Mammogram — left cranio-caudal. 36-year-old patient.
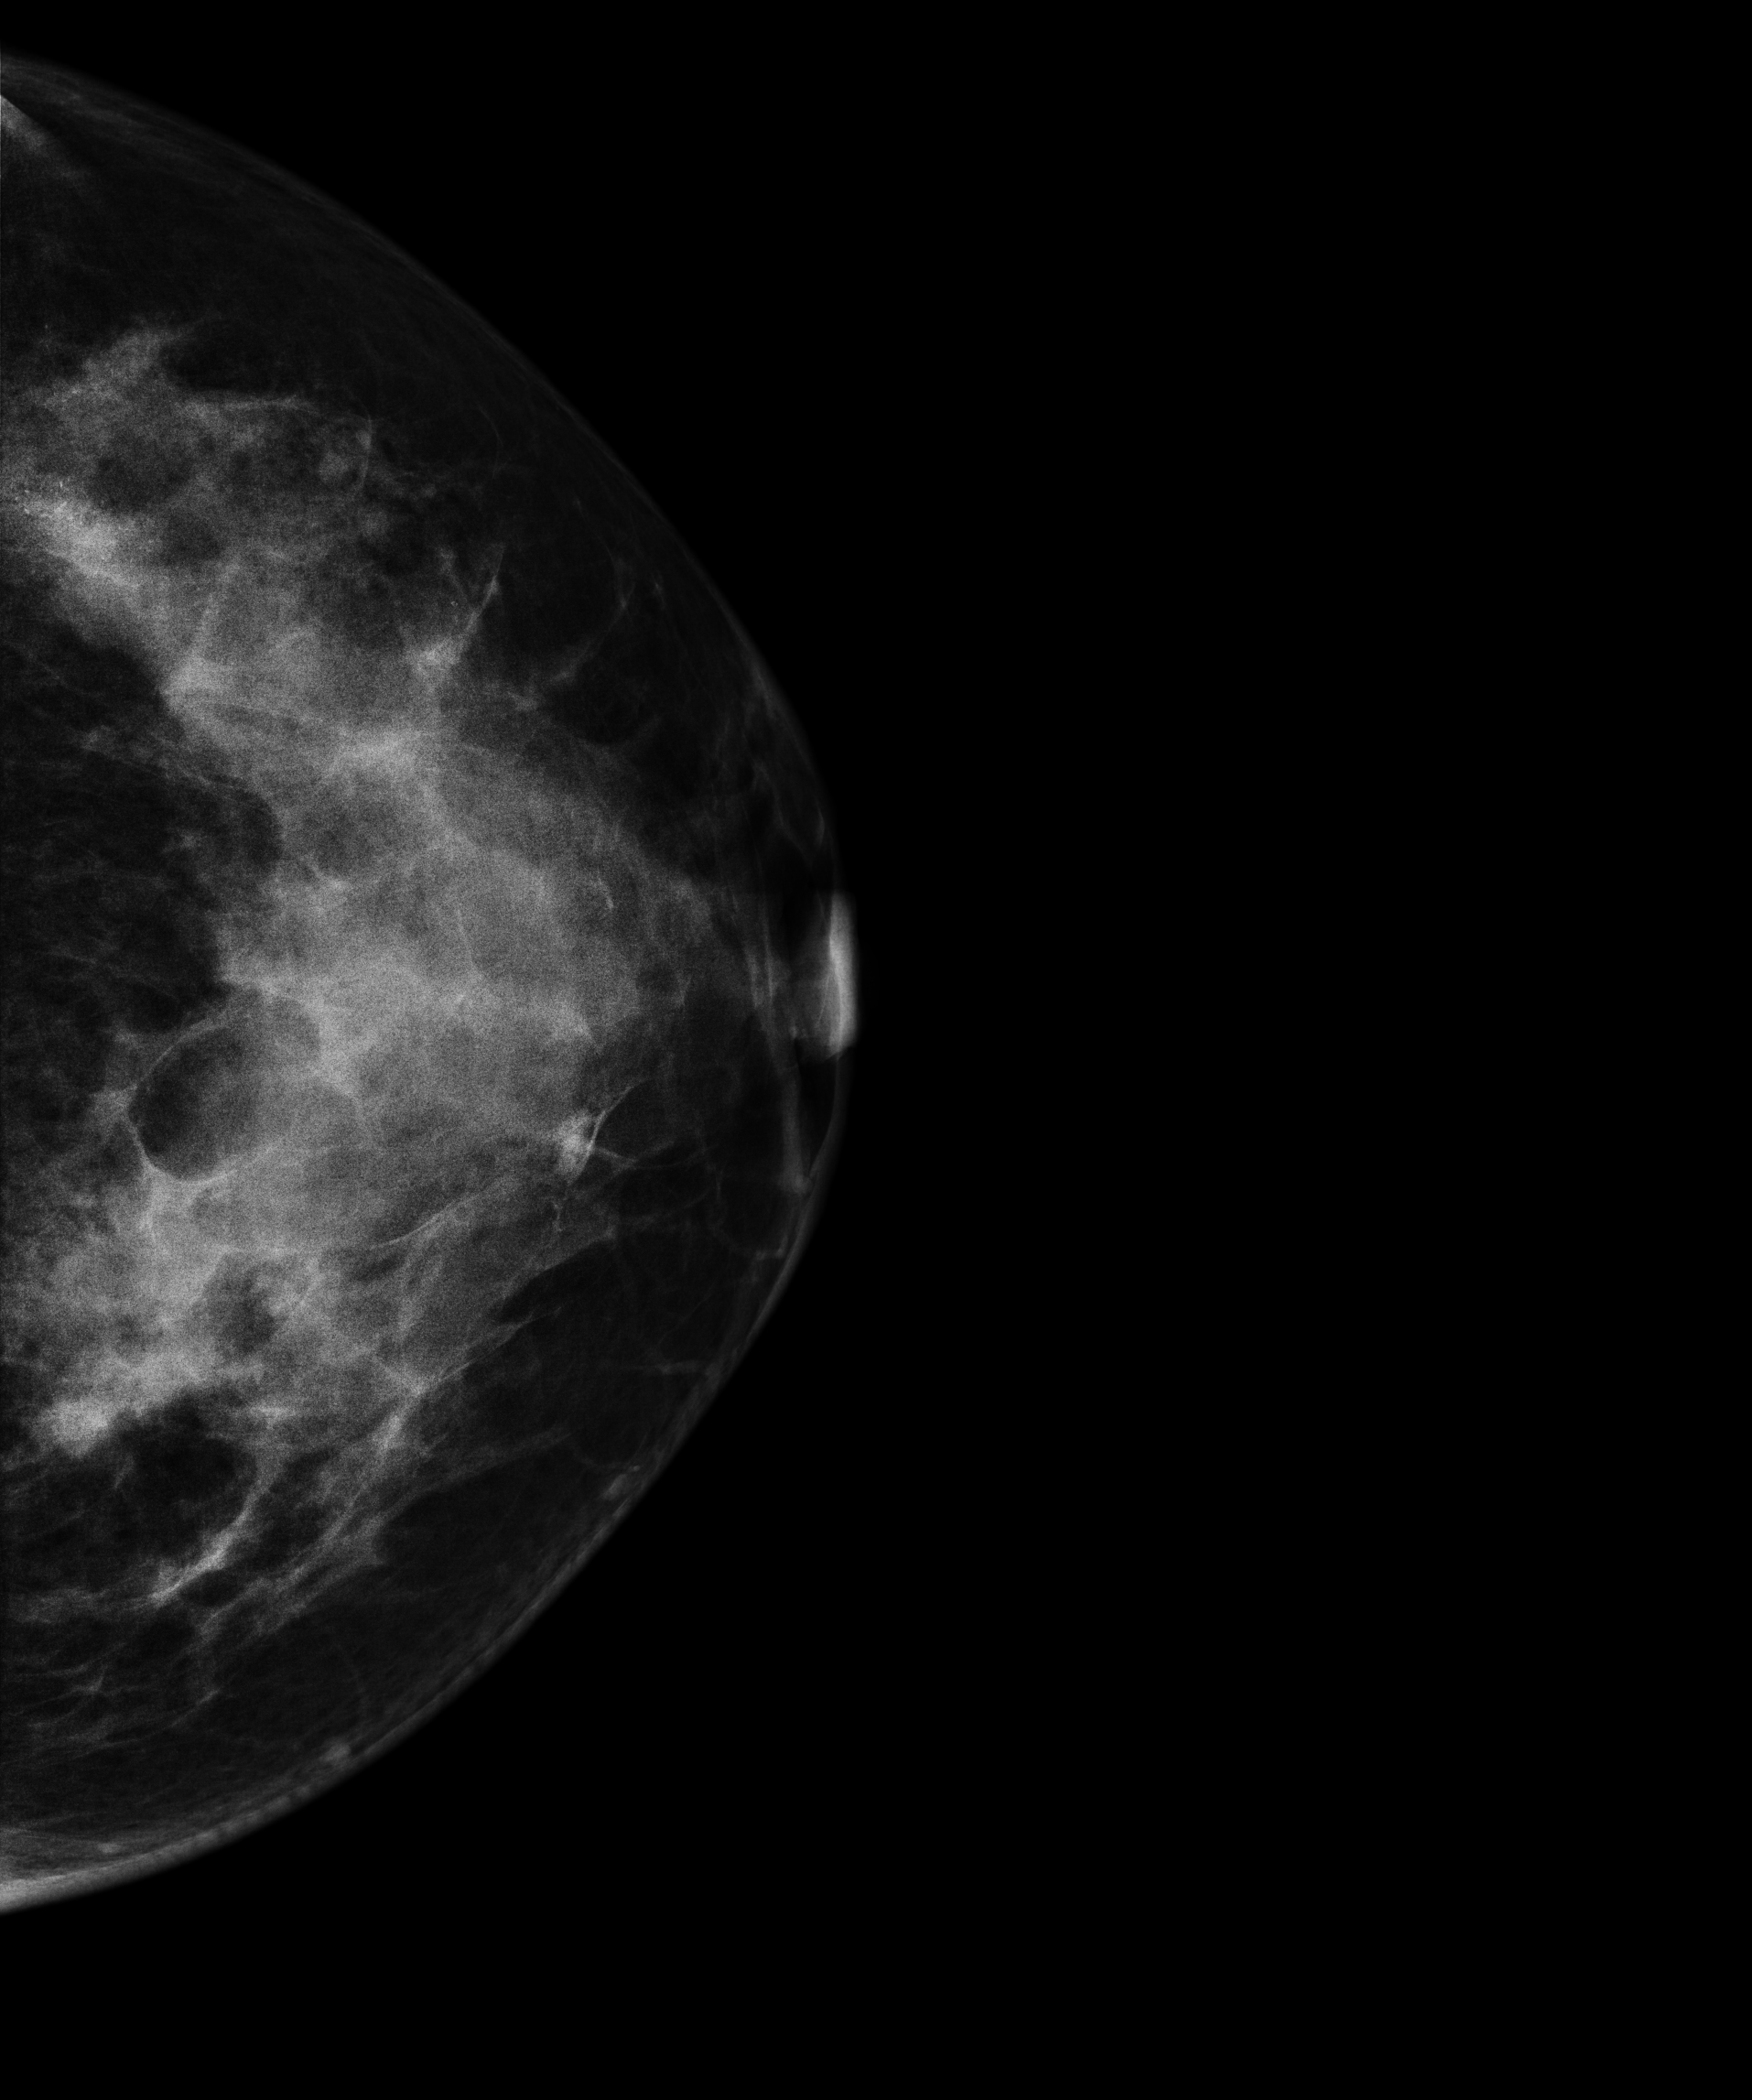
This breast has calcifications, pathology-confirmed malignant.